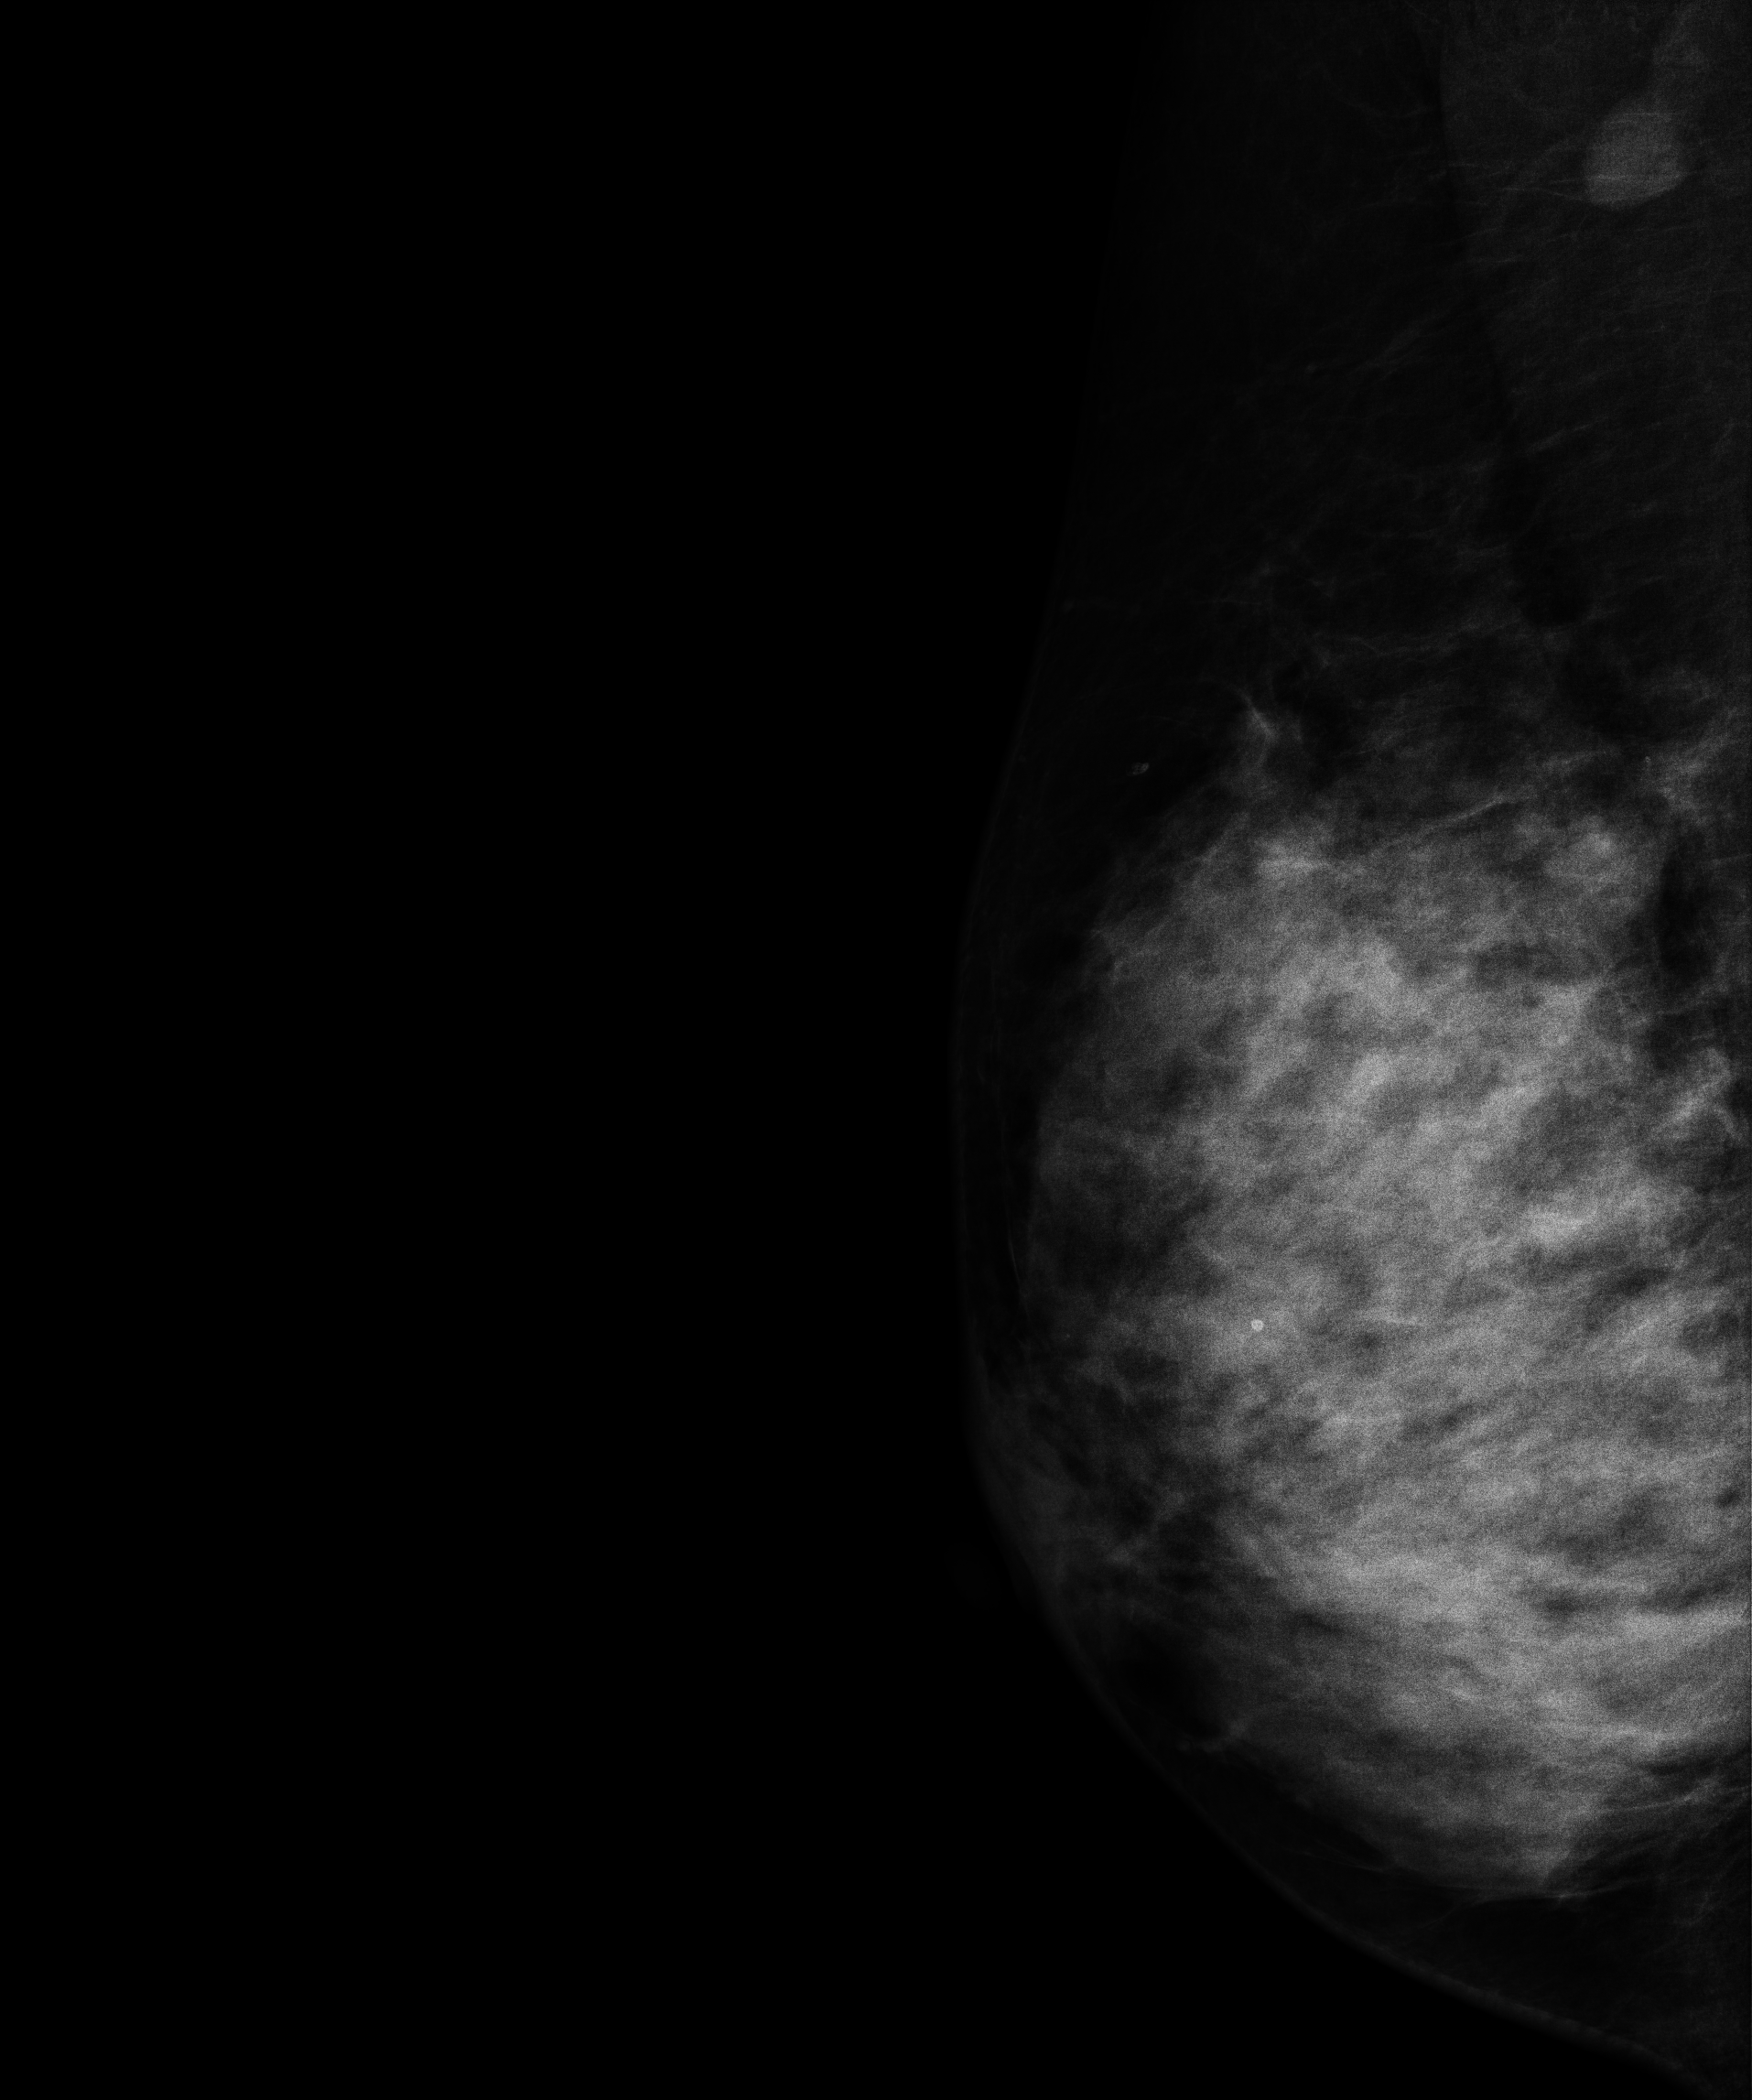
Mammogram — right MLO. Patient age 50.
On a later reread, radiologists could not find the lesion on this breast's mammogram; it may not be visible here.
This breast has a mass, biopsy-proven malignant.